Left-breast mammogram, MLO. 48 y/o patient.
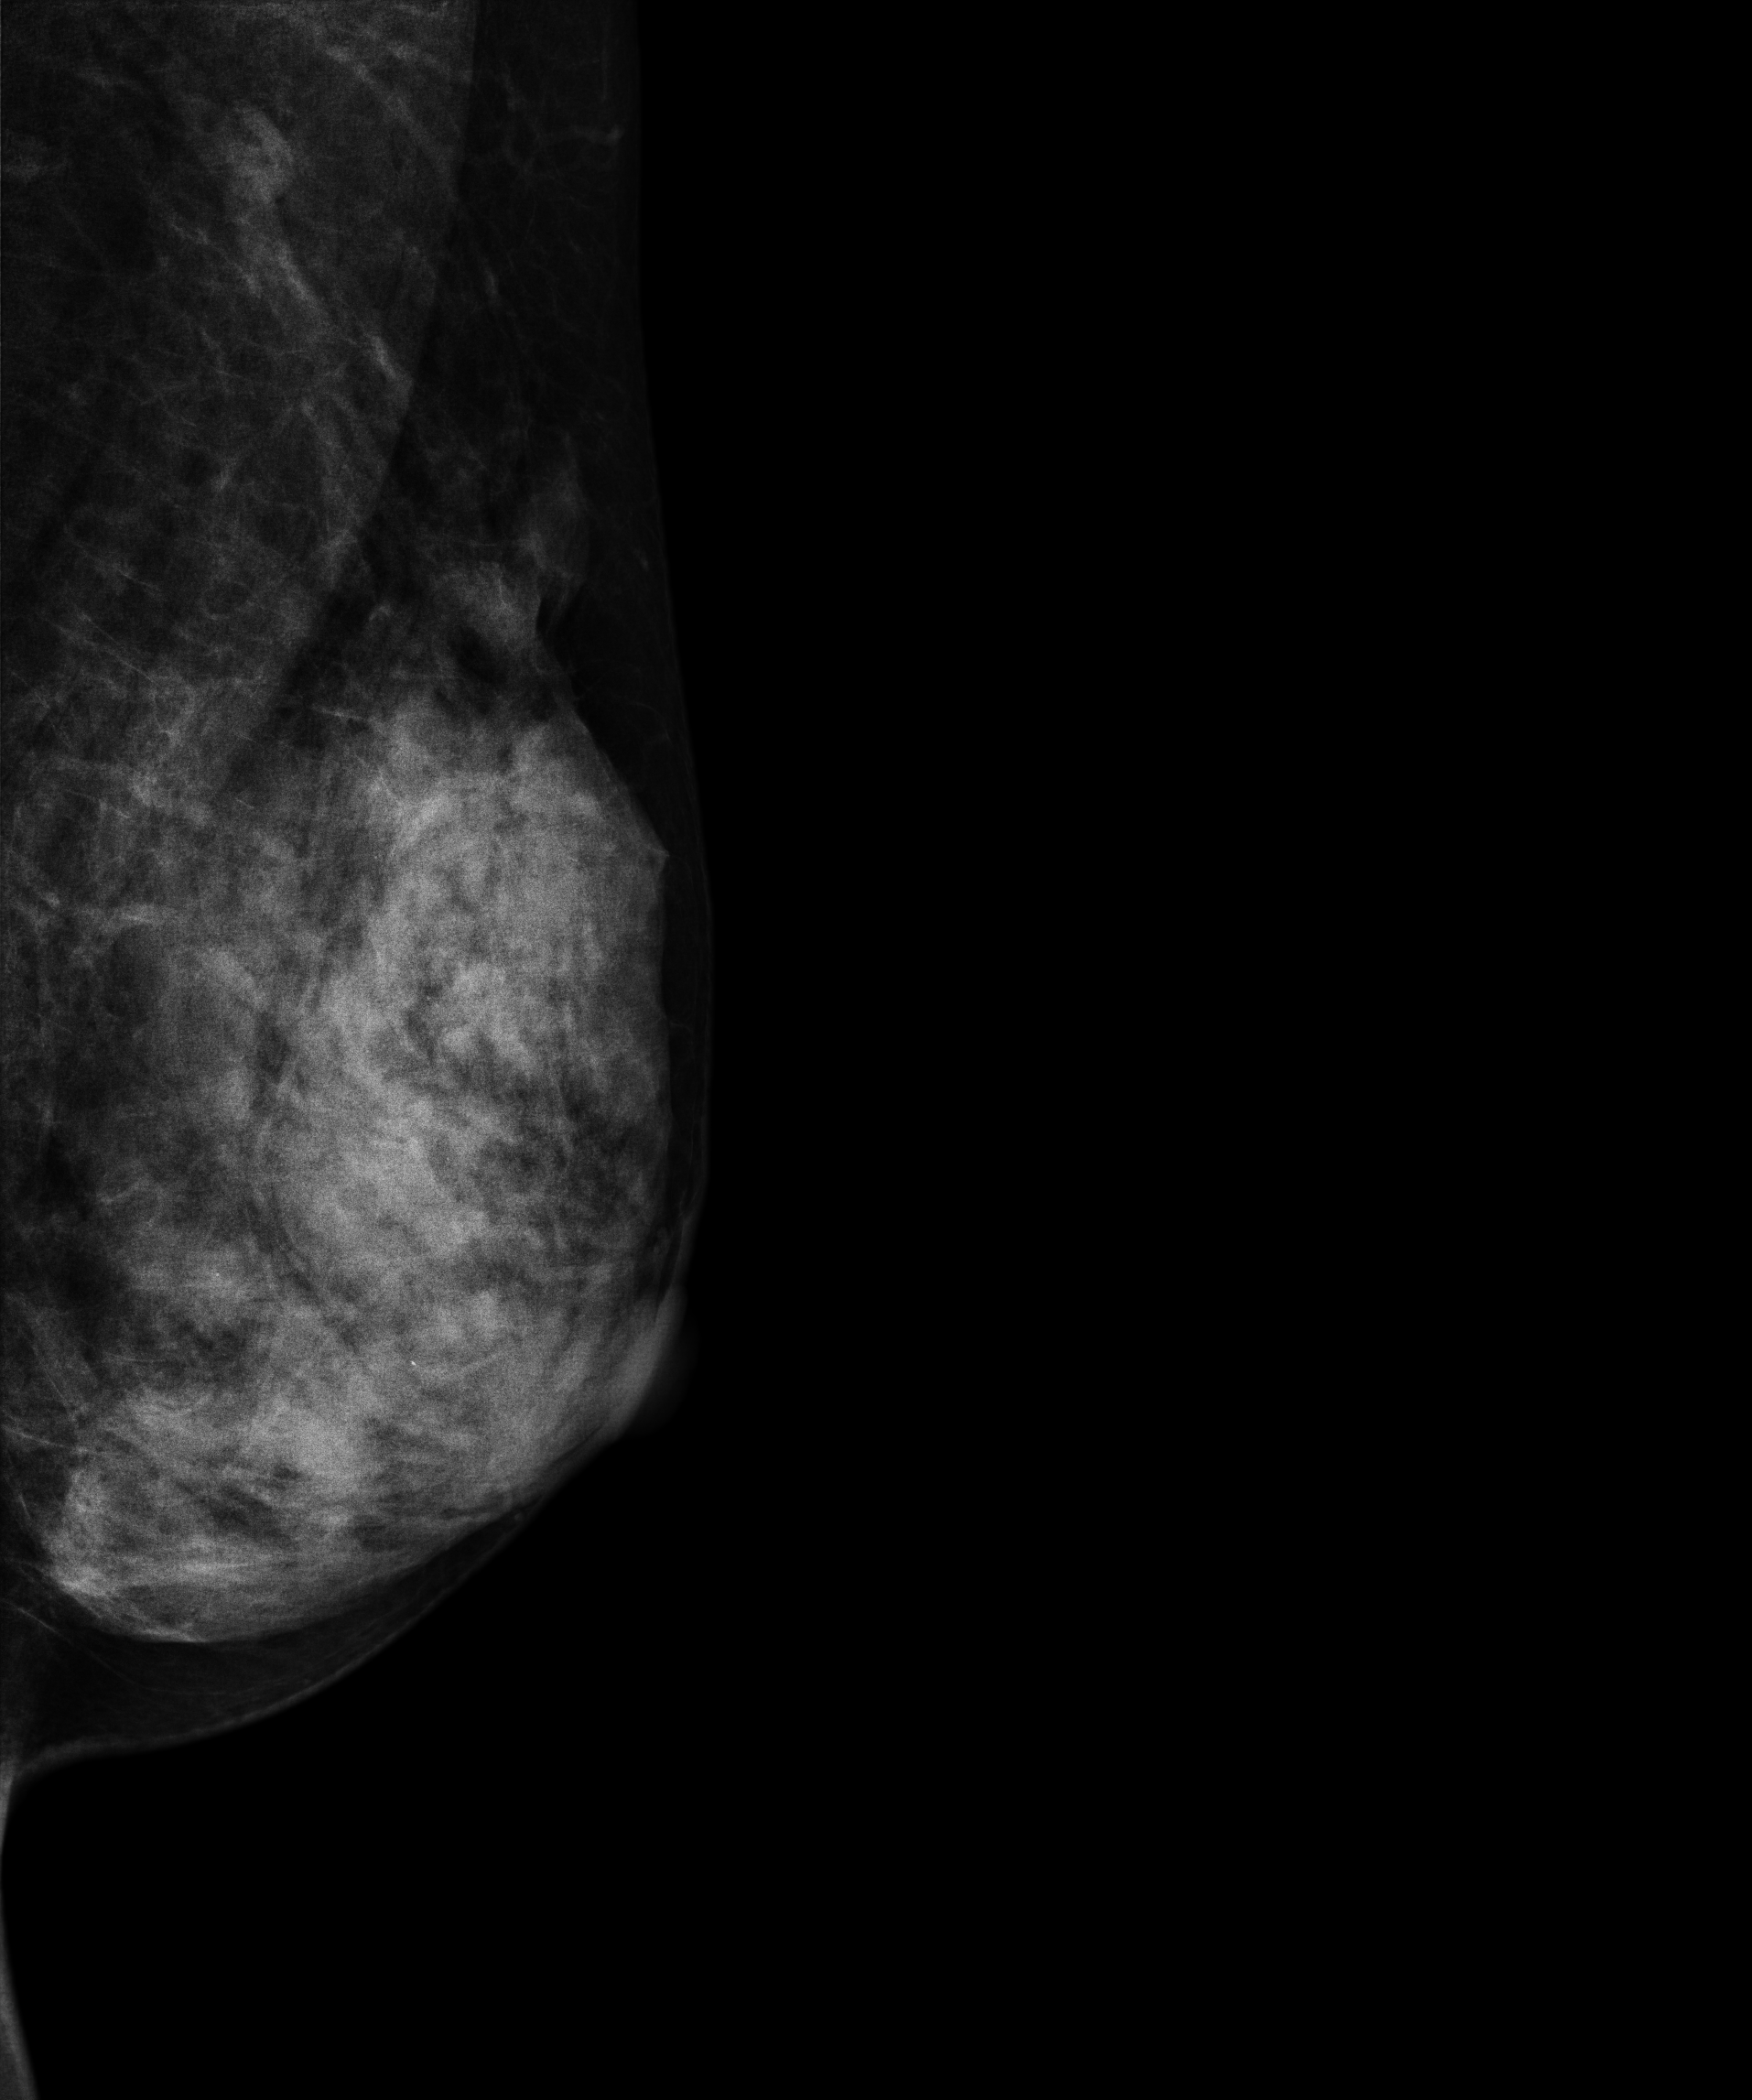
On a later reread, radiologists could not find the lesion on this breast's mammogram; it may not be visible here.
This breast has a mass, pathology-confirmed benign.